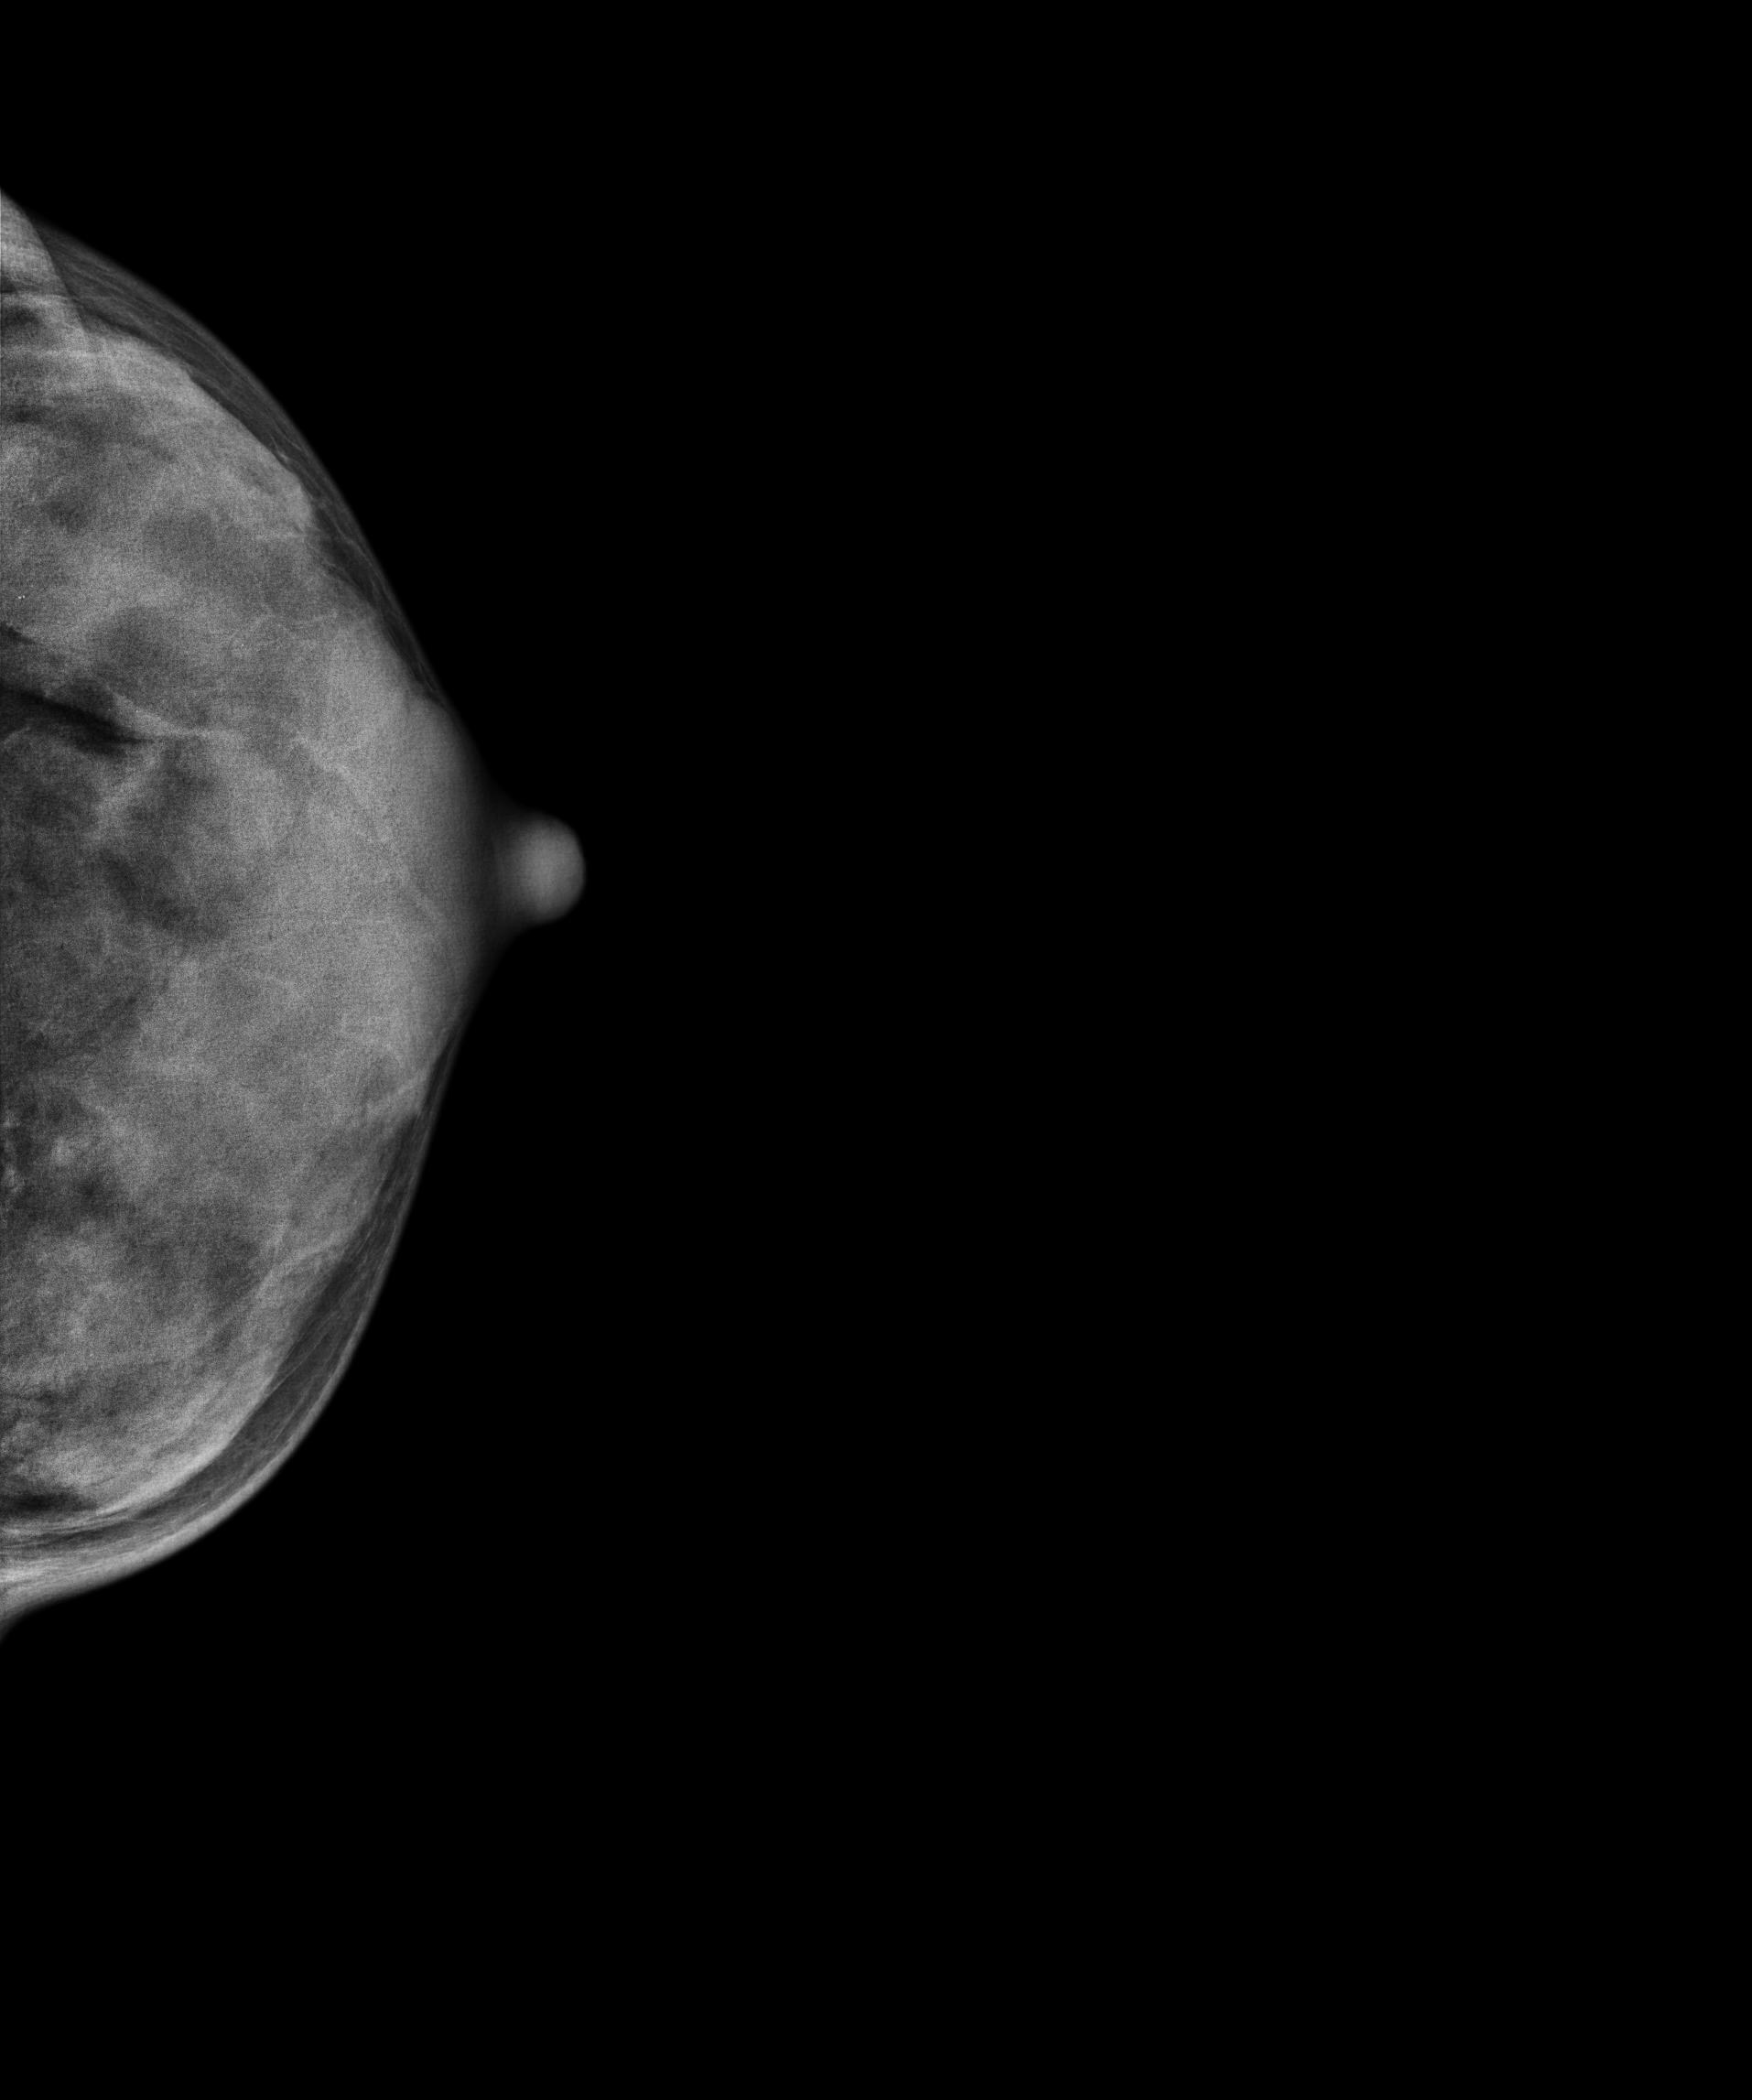
CC mammogram of the left breast. 42 y/o patient.
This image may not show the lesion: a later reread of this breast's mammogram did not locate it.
This breast has a mass, pathology-confirmed benign.